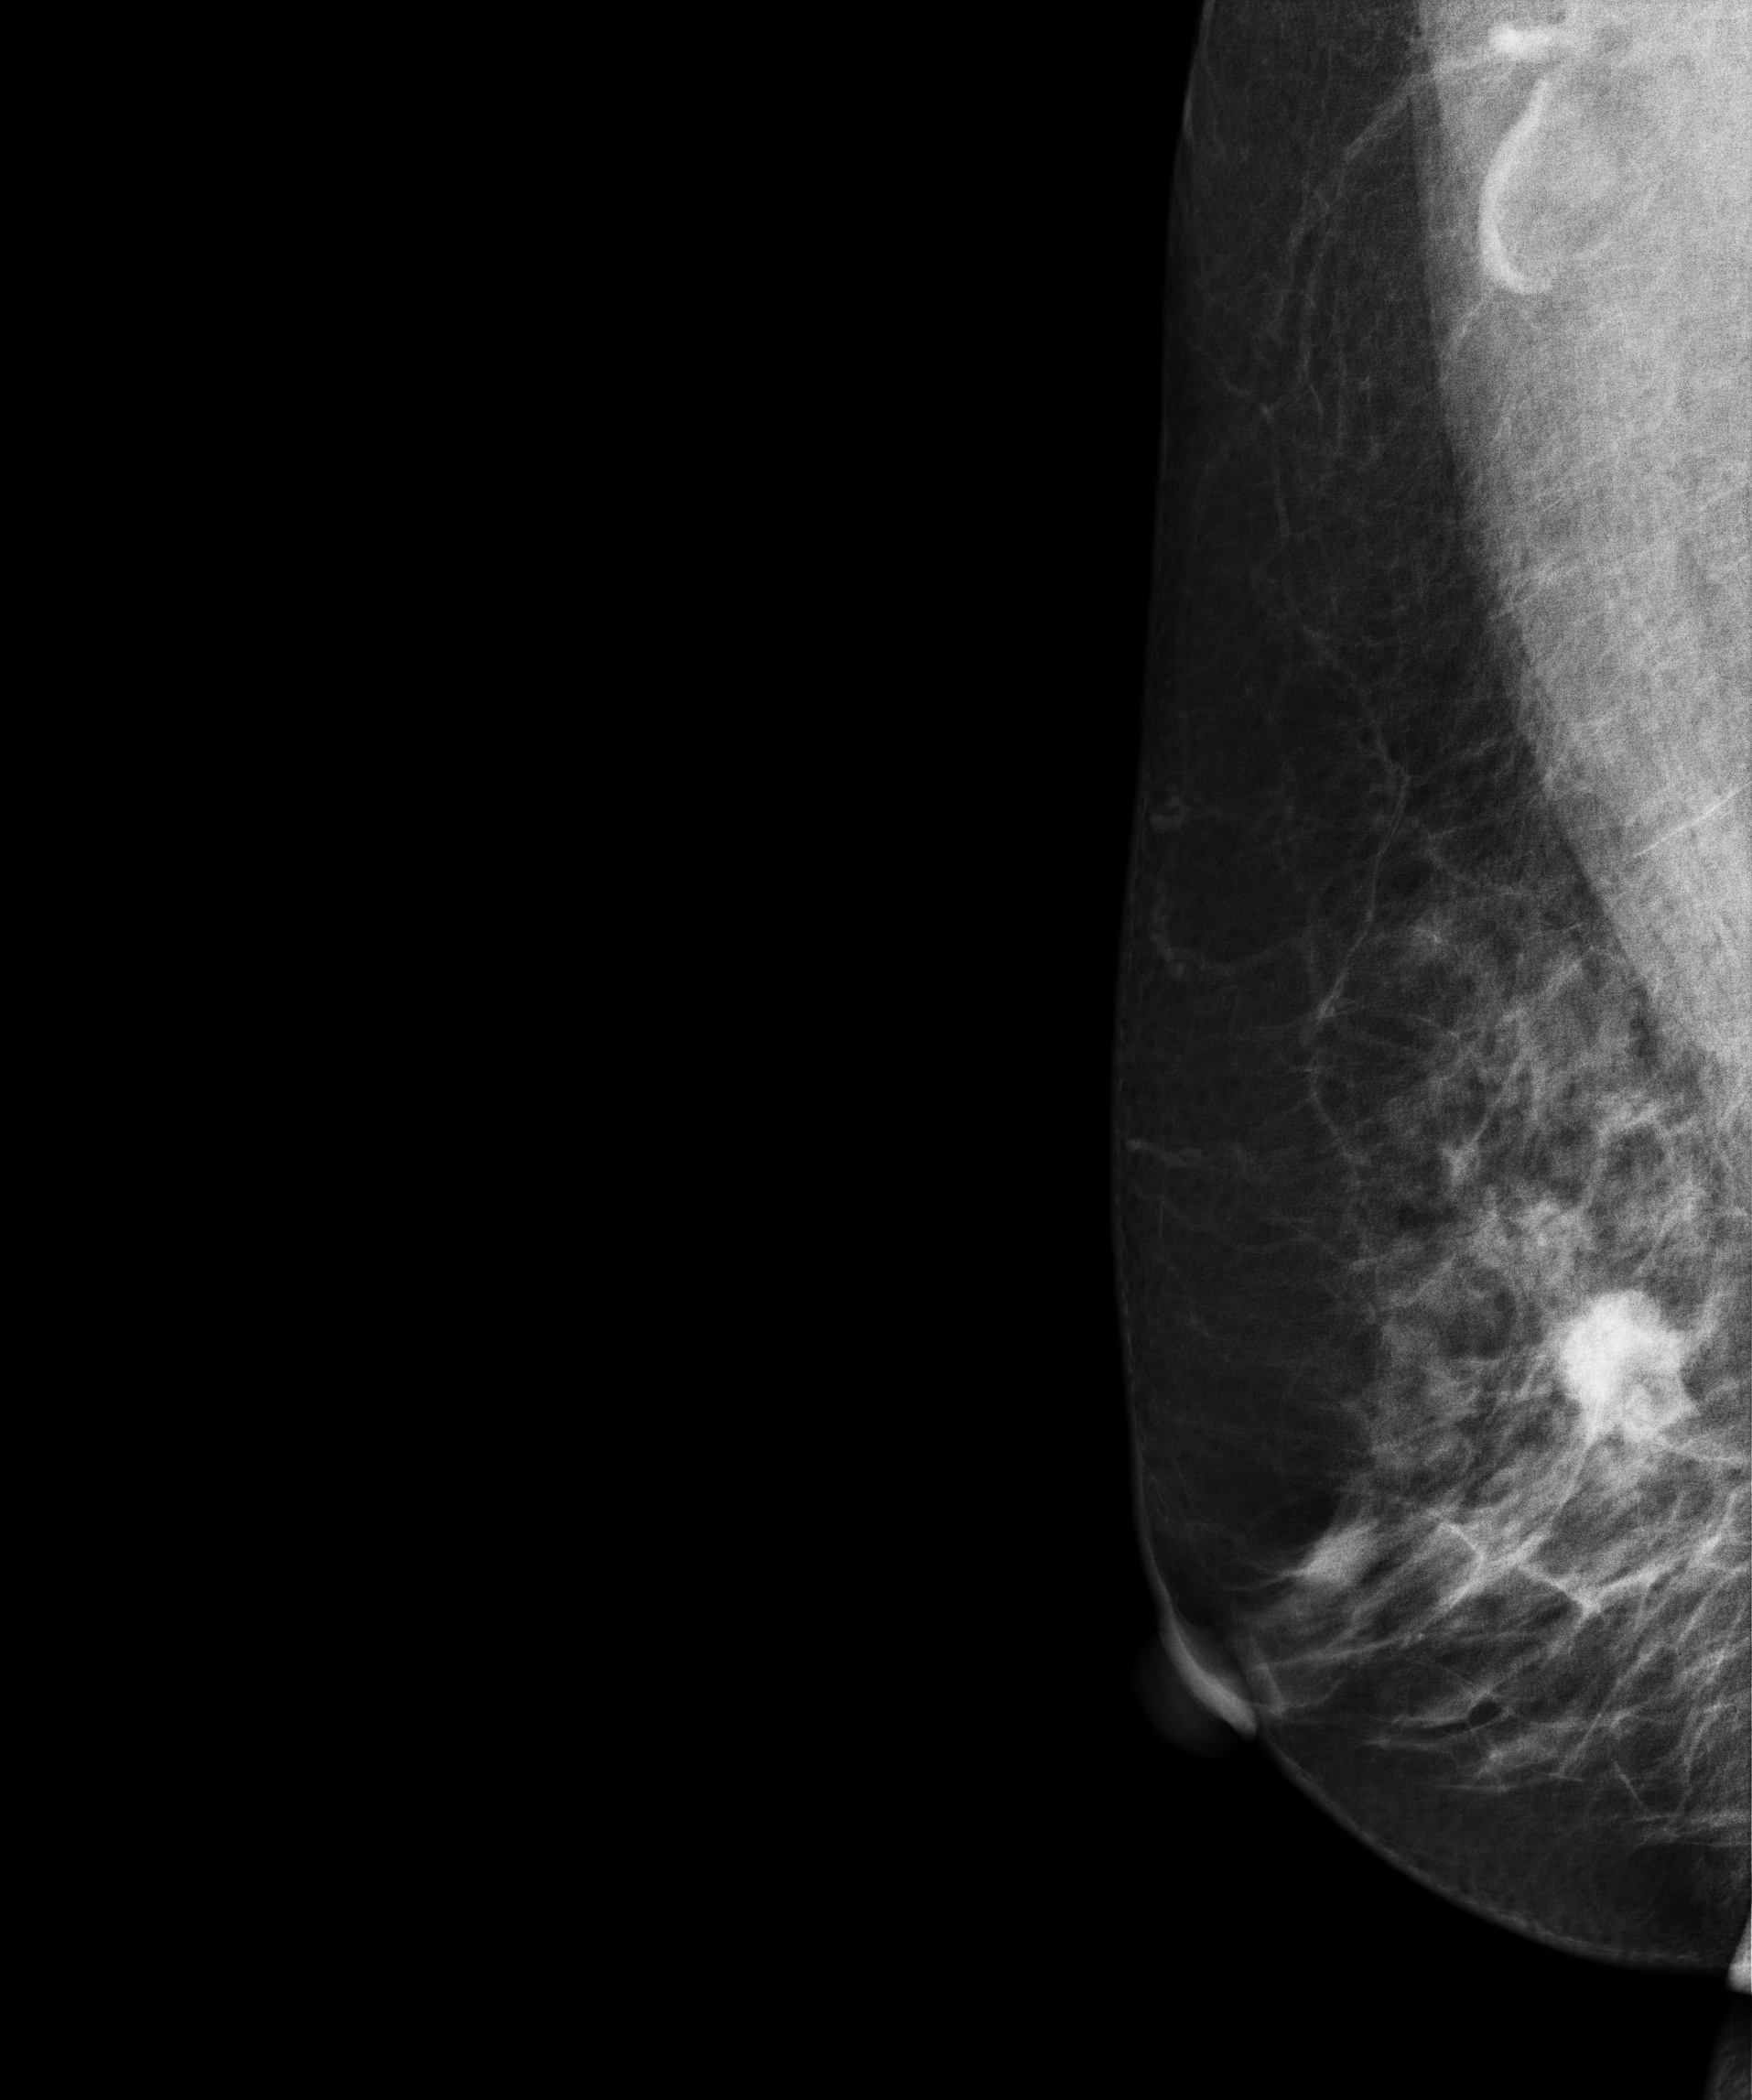
Mammogram, right breast, medio-lateral oblique view. 50 y/o patient.
This breast has a mass, biopsy-proven malignant. Molecular subtype: luminal A.